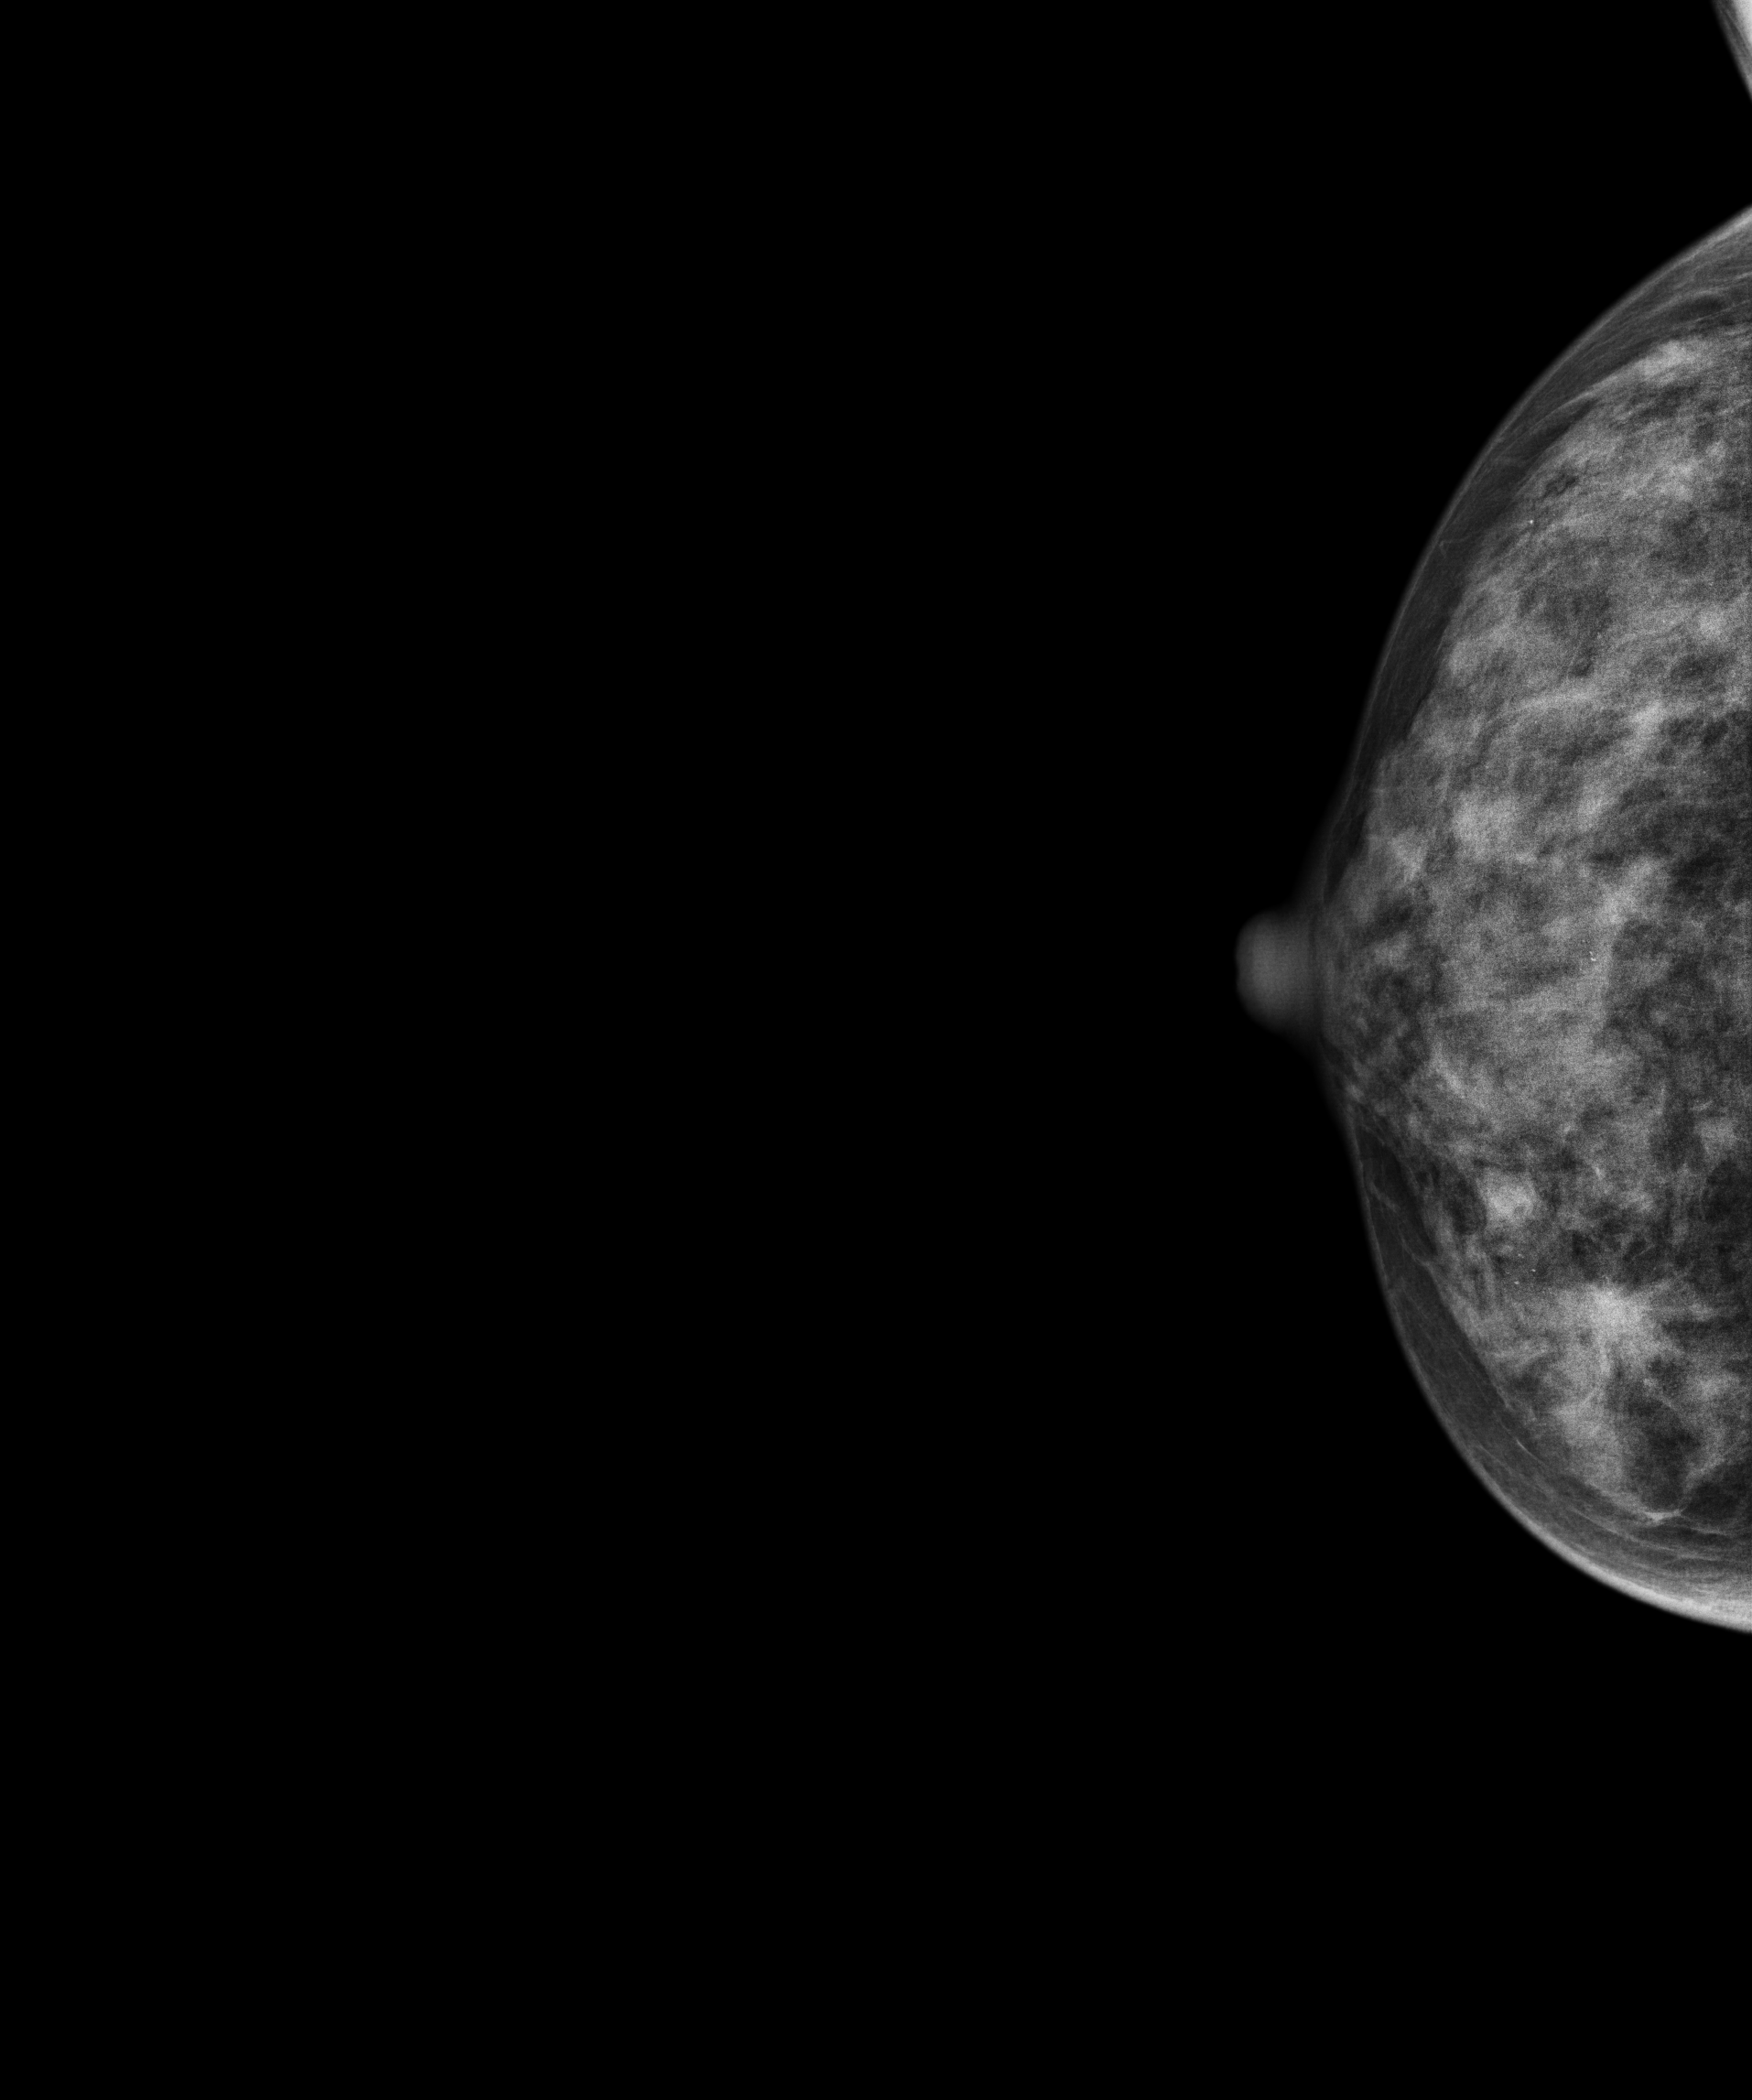
Digital mammography. Right breast, cranio-caudal projection. 44-year-old patient.
This breast has a mass and calcifications, pathology-confirmed benign.